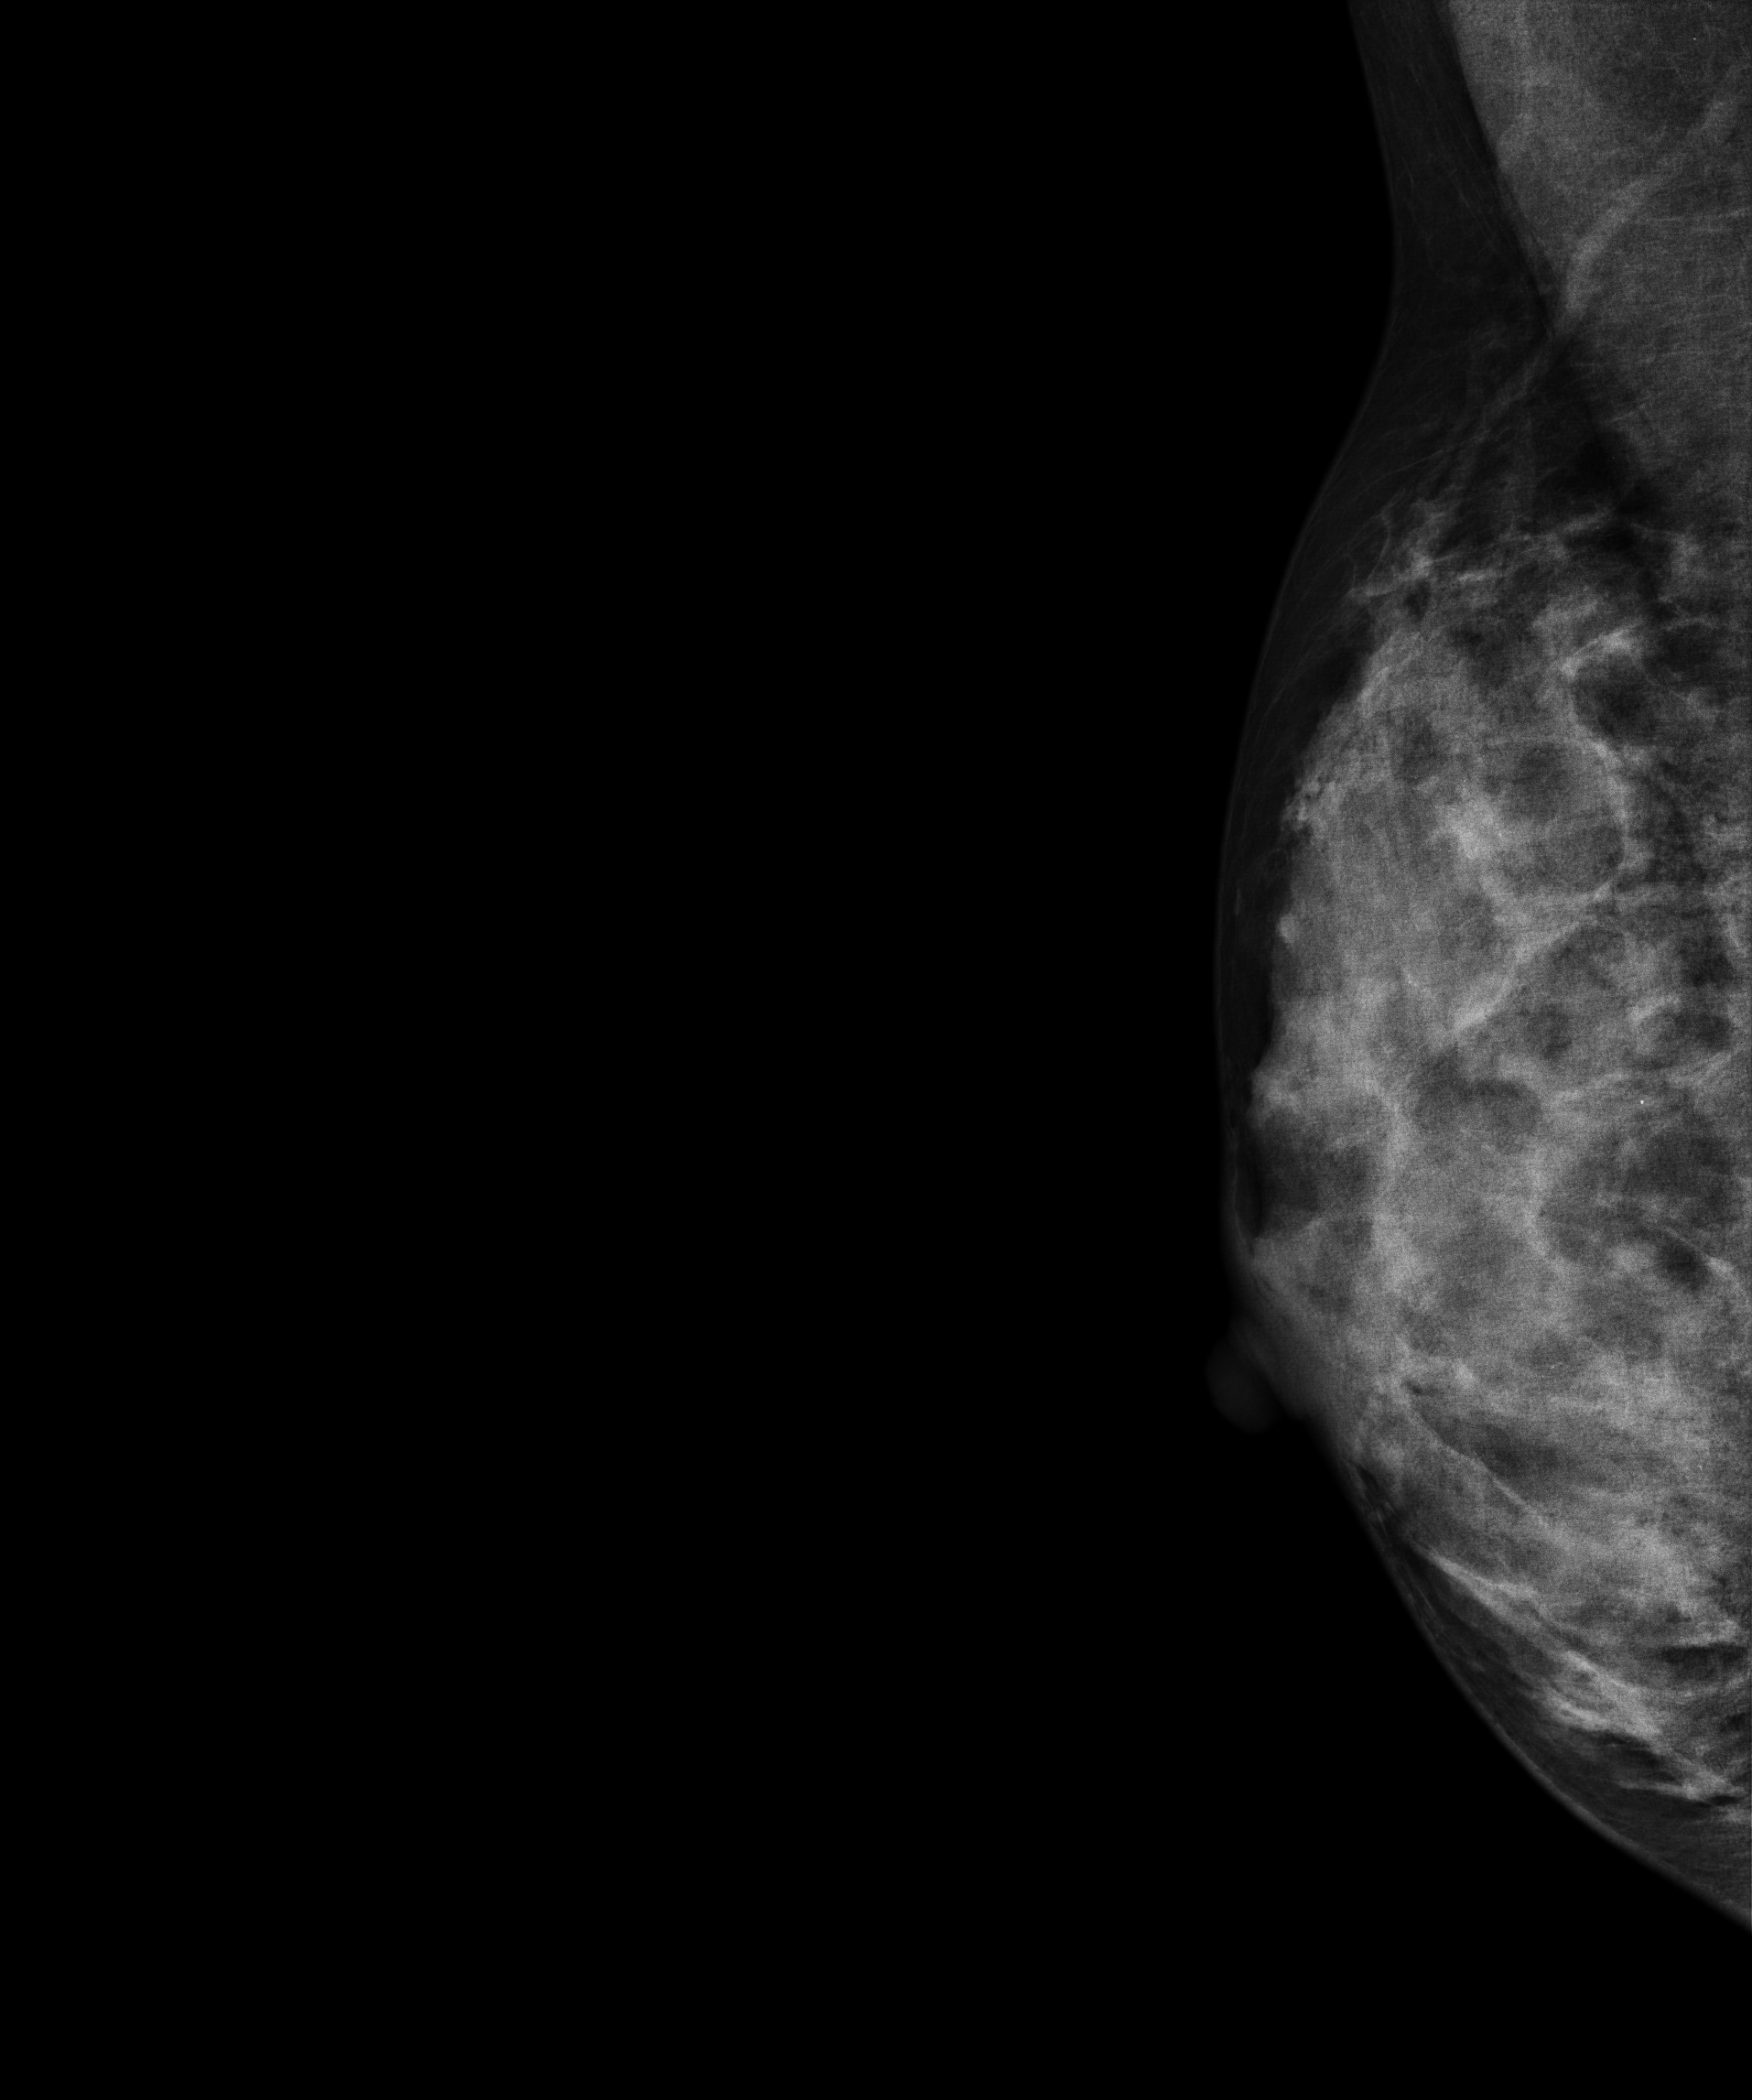
Mammogram, right breast, medio-lateral oblique view. 26-year-old patient.
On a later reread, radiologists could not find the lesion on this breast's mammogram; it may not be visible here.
This breast has a mass and calcifications, biopsy-proven benign.